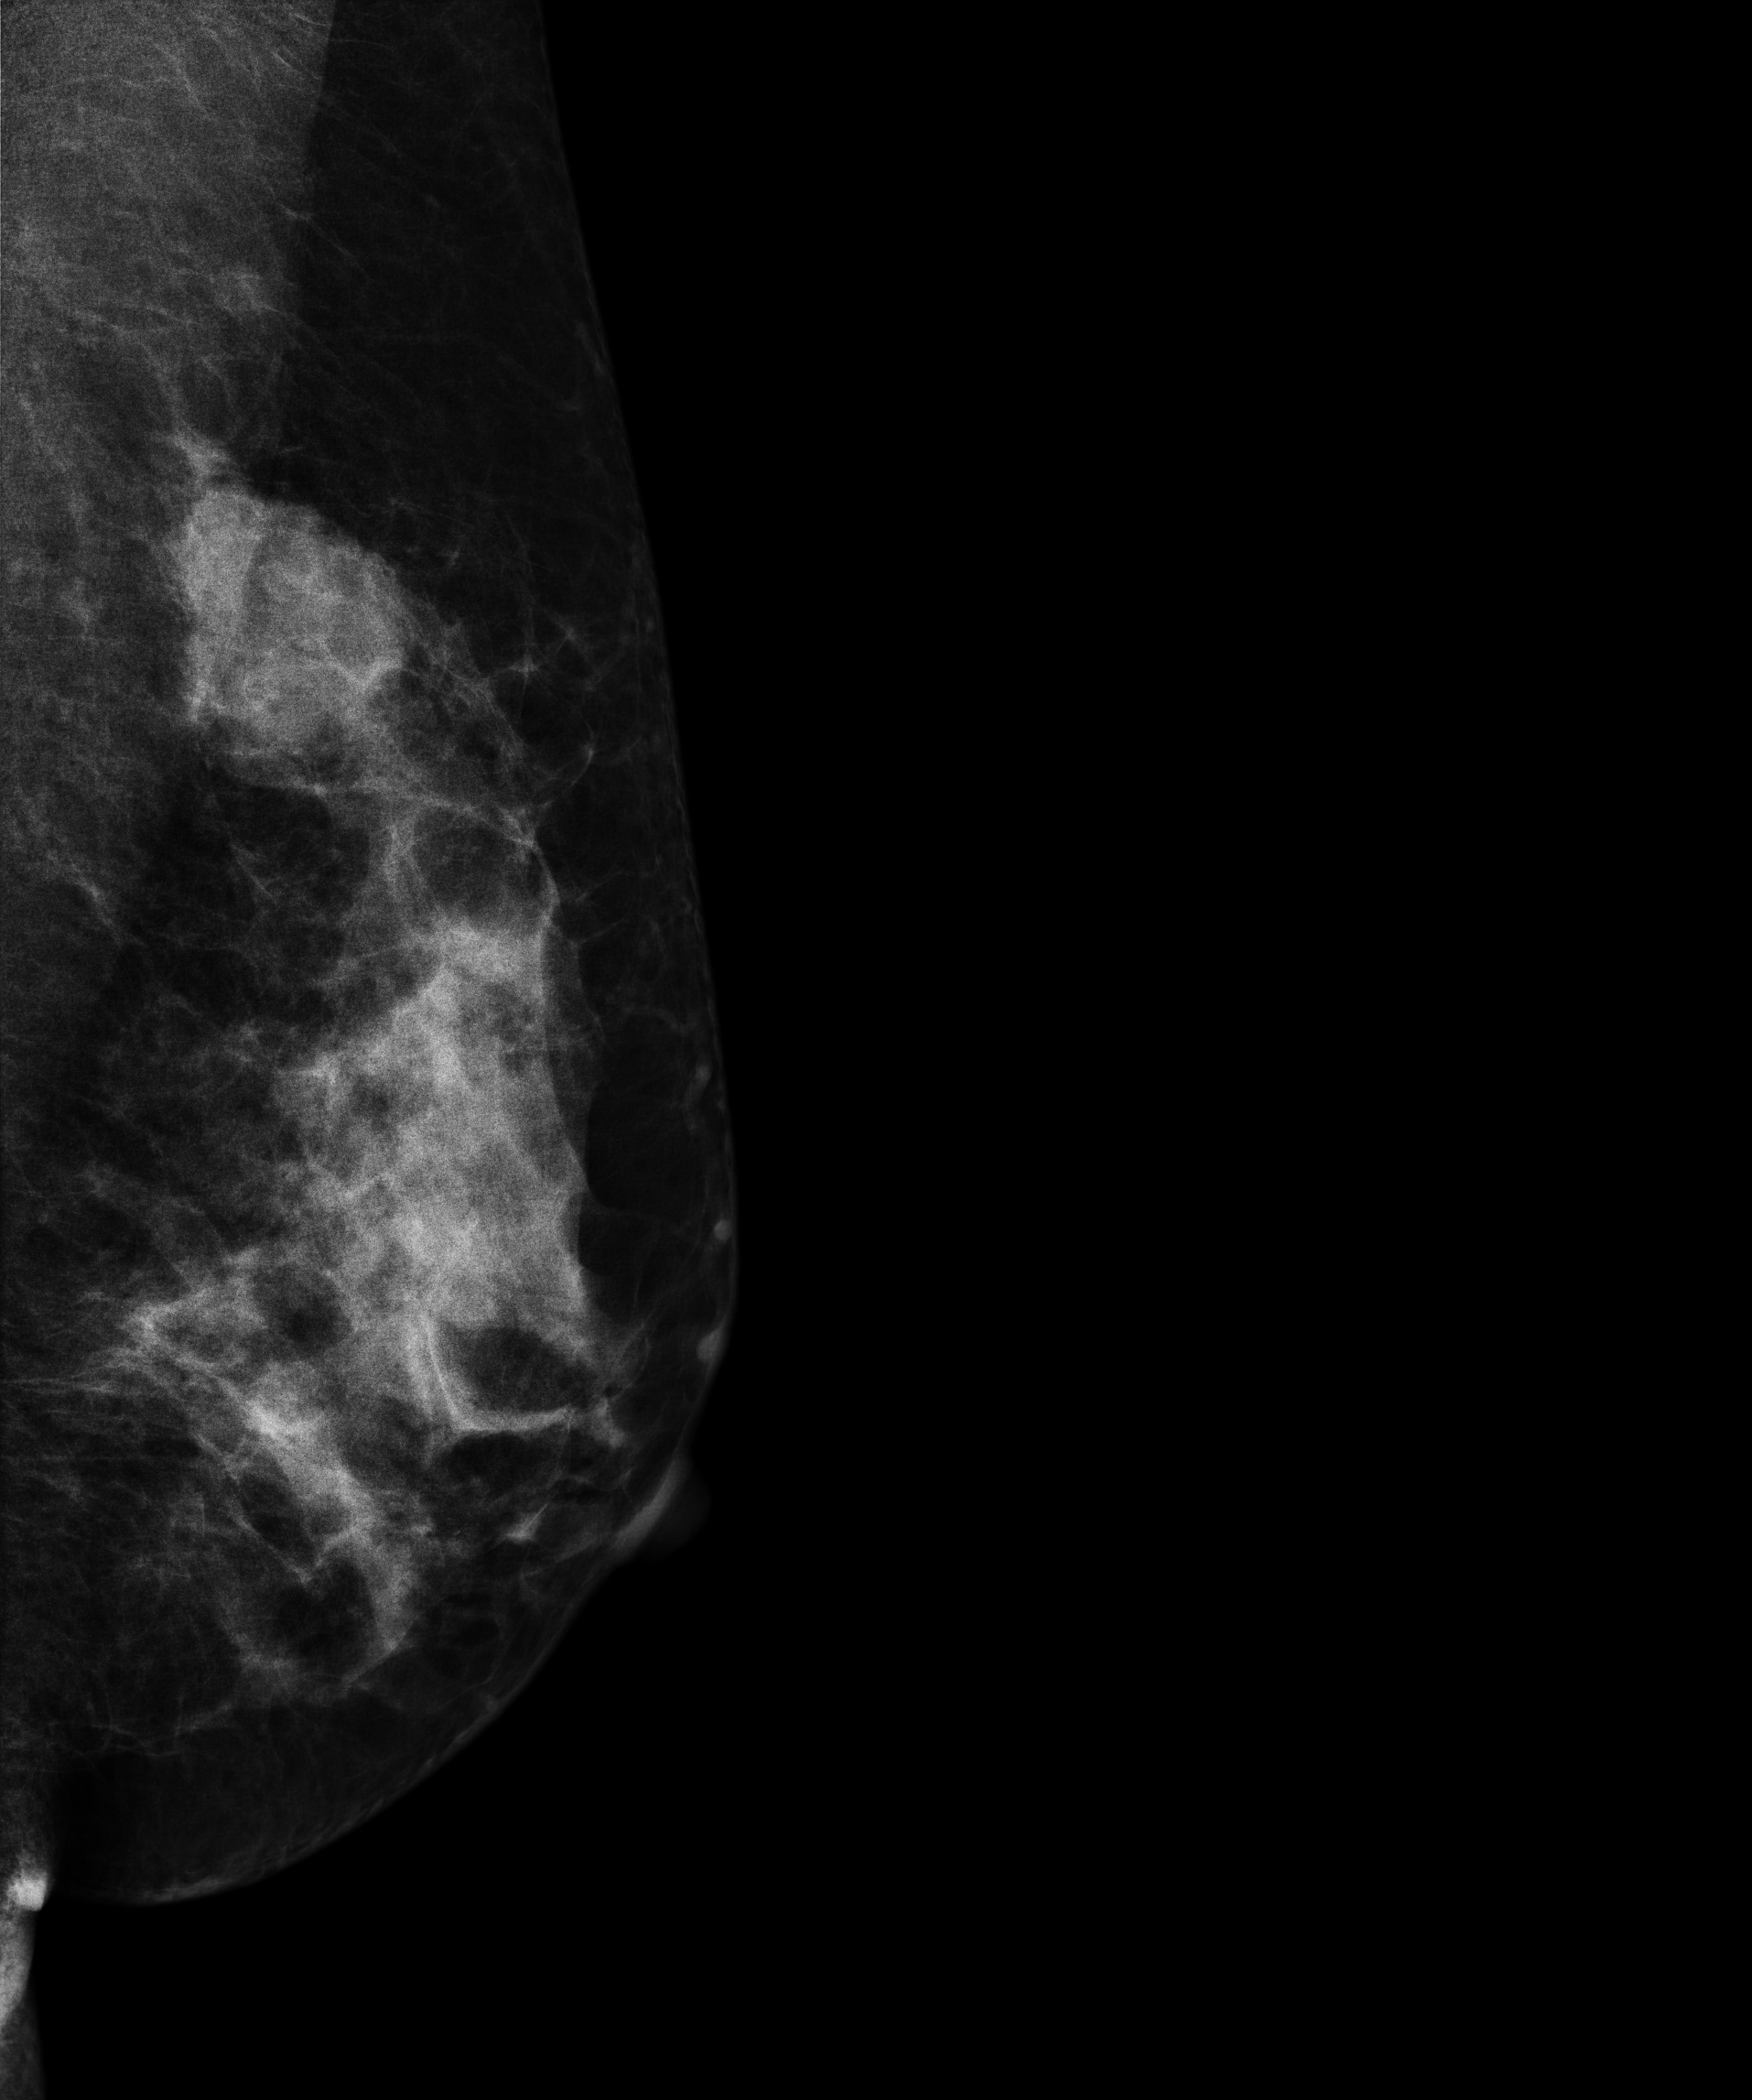
Mammogram, left breast, medio-lateral oblique view. 48 y/o patient.
This breast has a mass, biopsy-proven malignant.